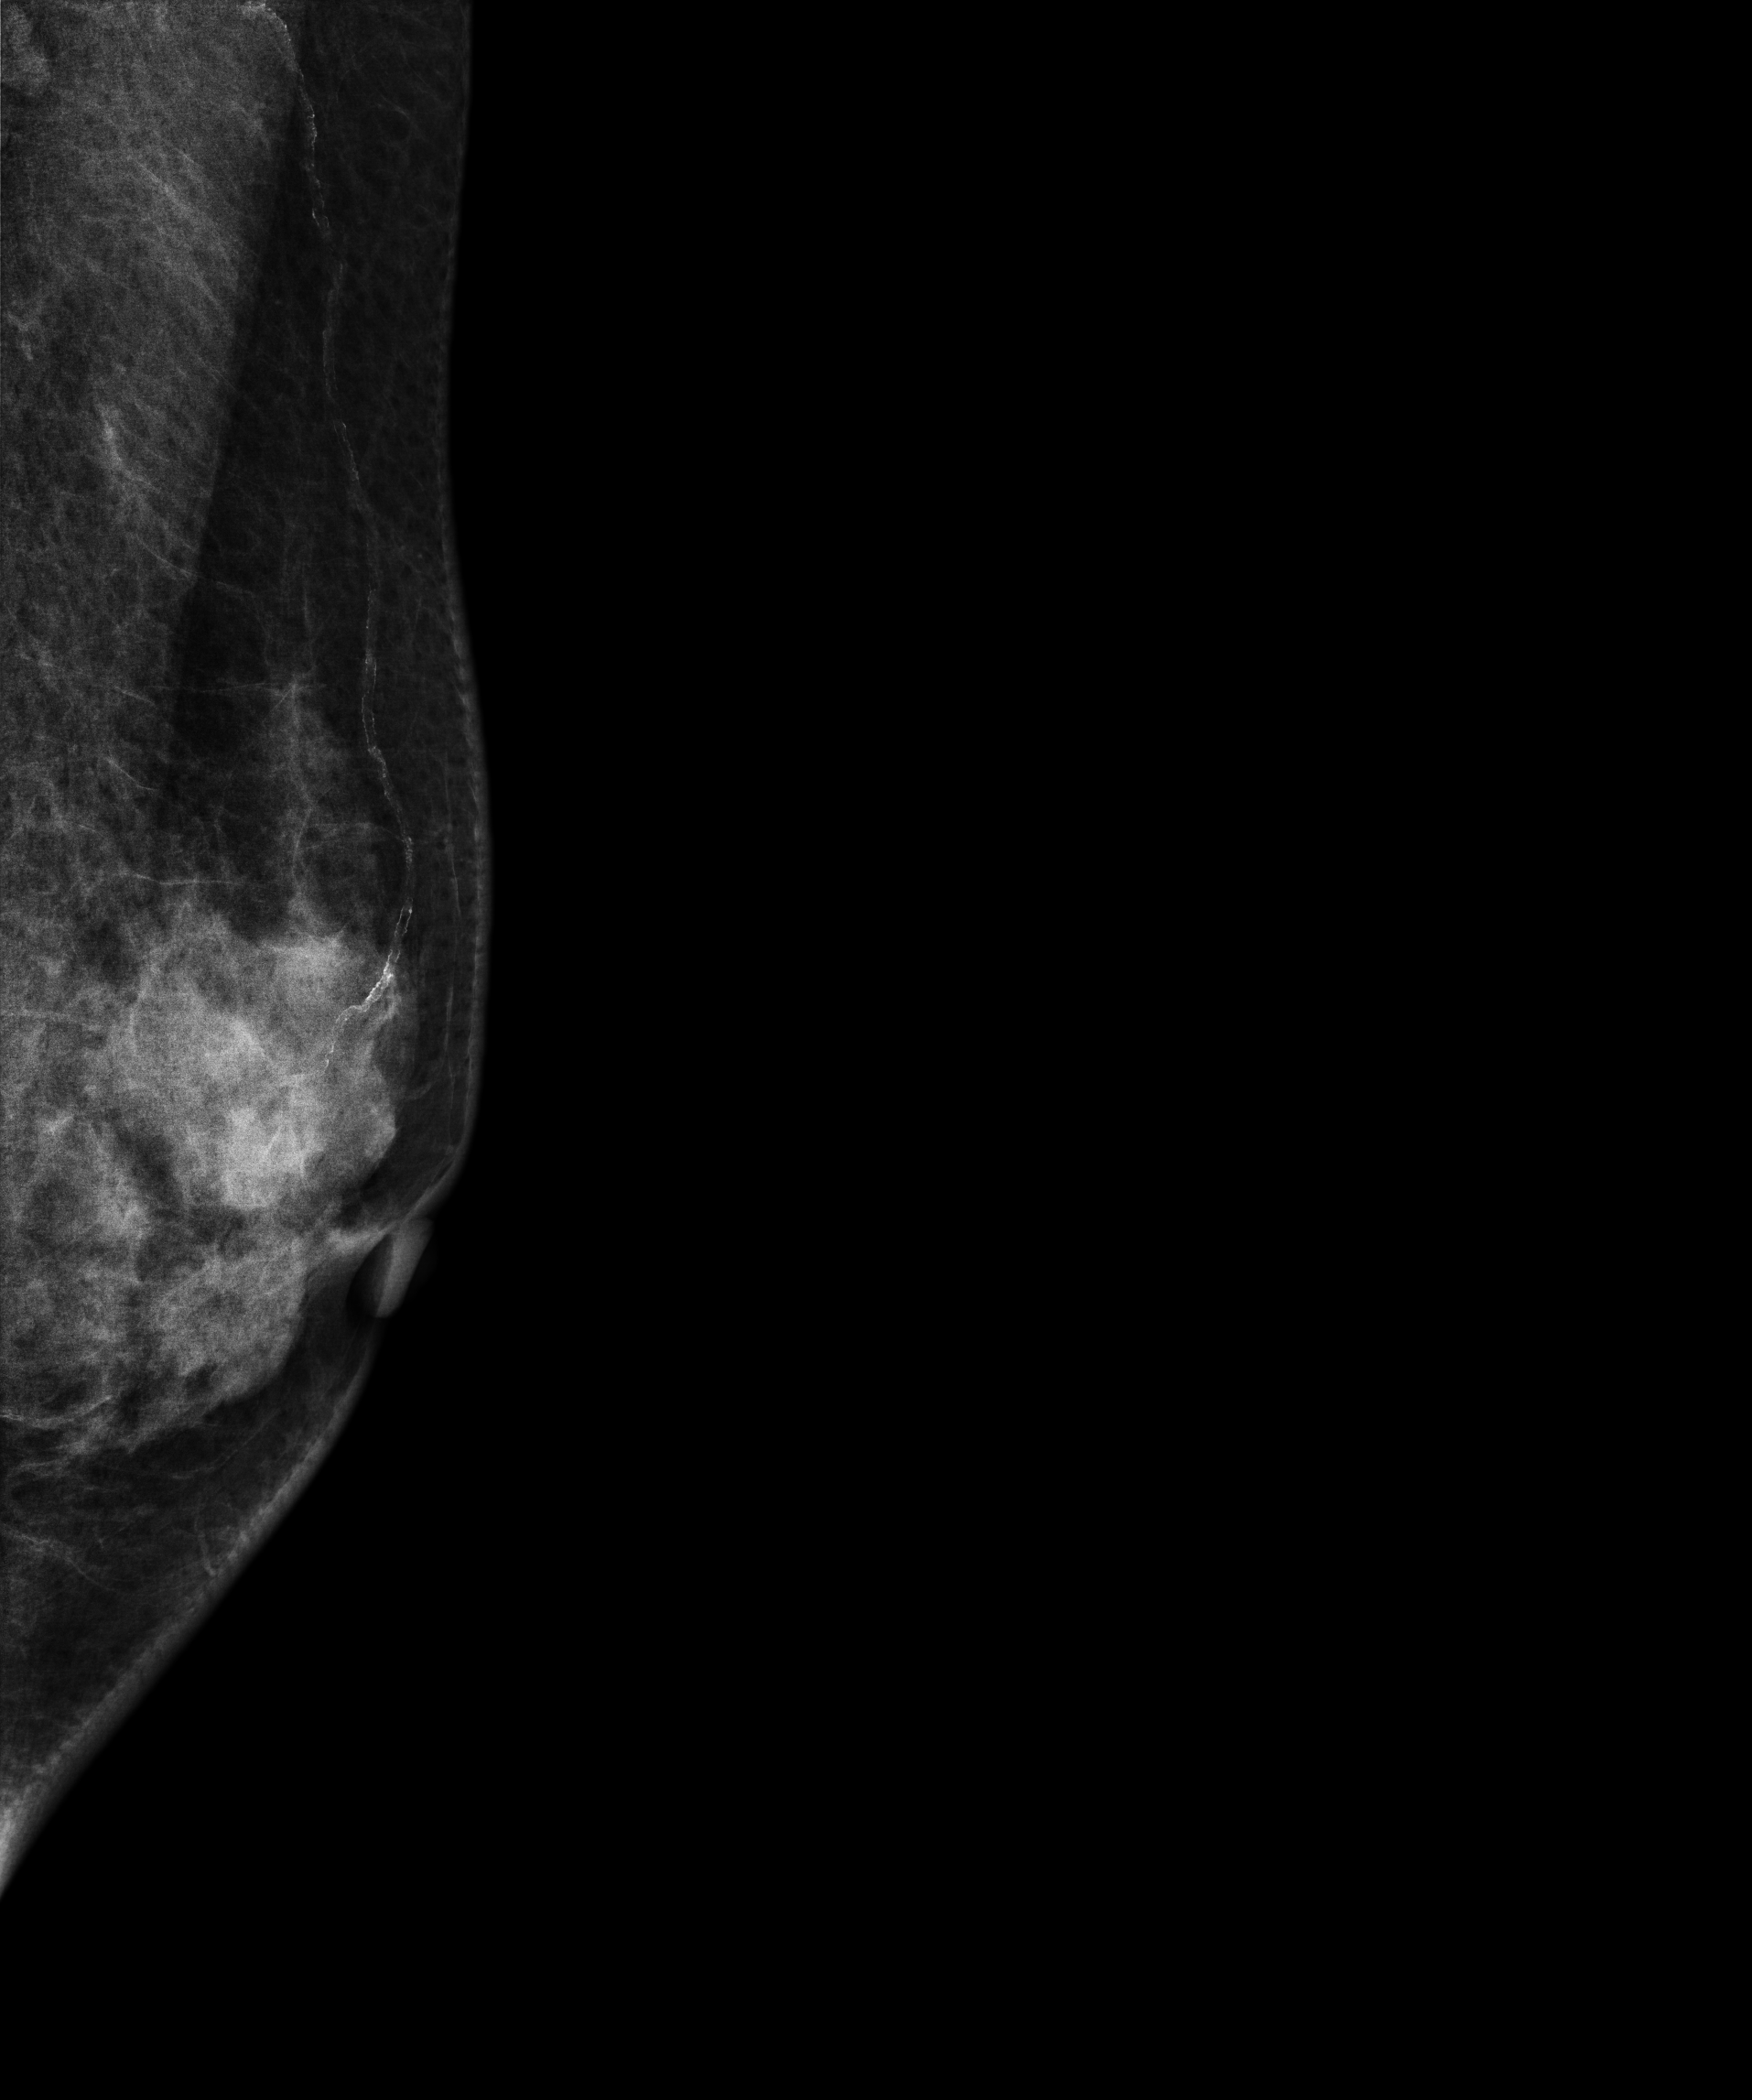
Digital mammography. Left breast, MLO projection. 63-year-old patient.
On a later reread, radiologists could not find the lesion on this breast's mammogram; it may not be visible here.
This breast has a mass, biopsy-confirmed benign.